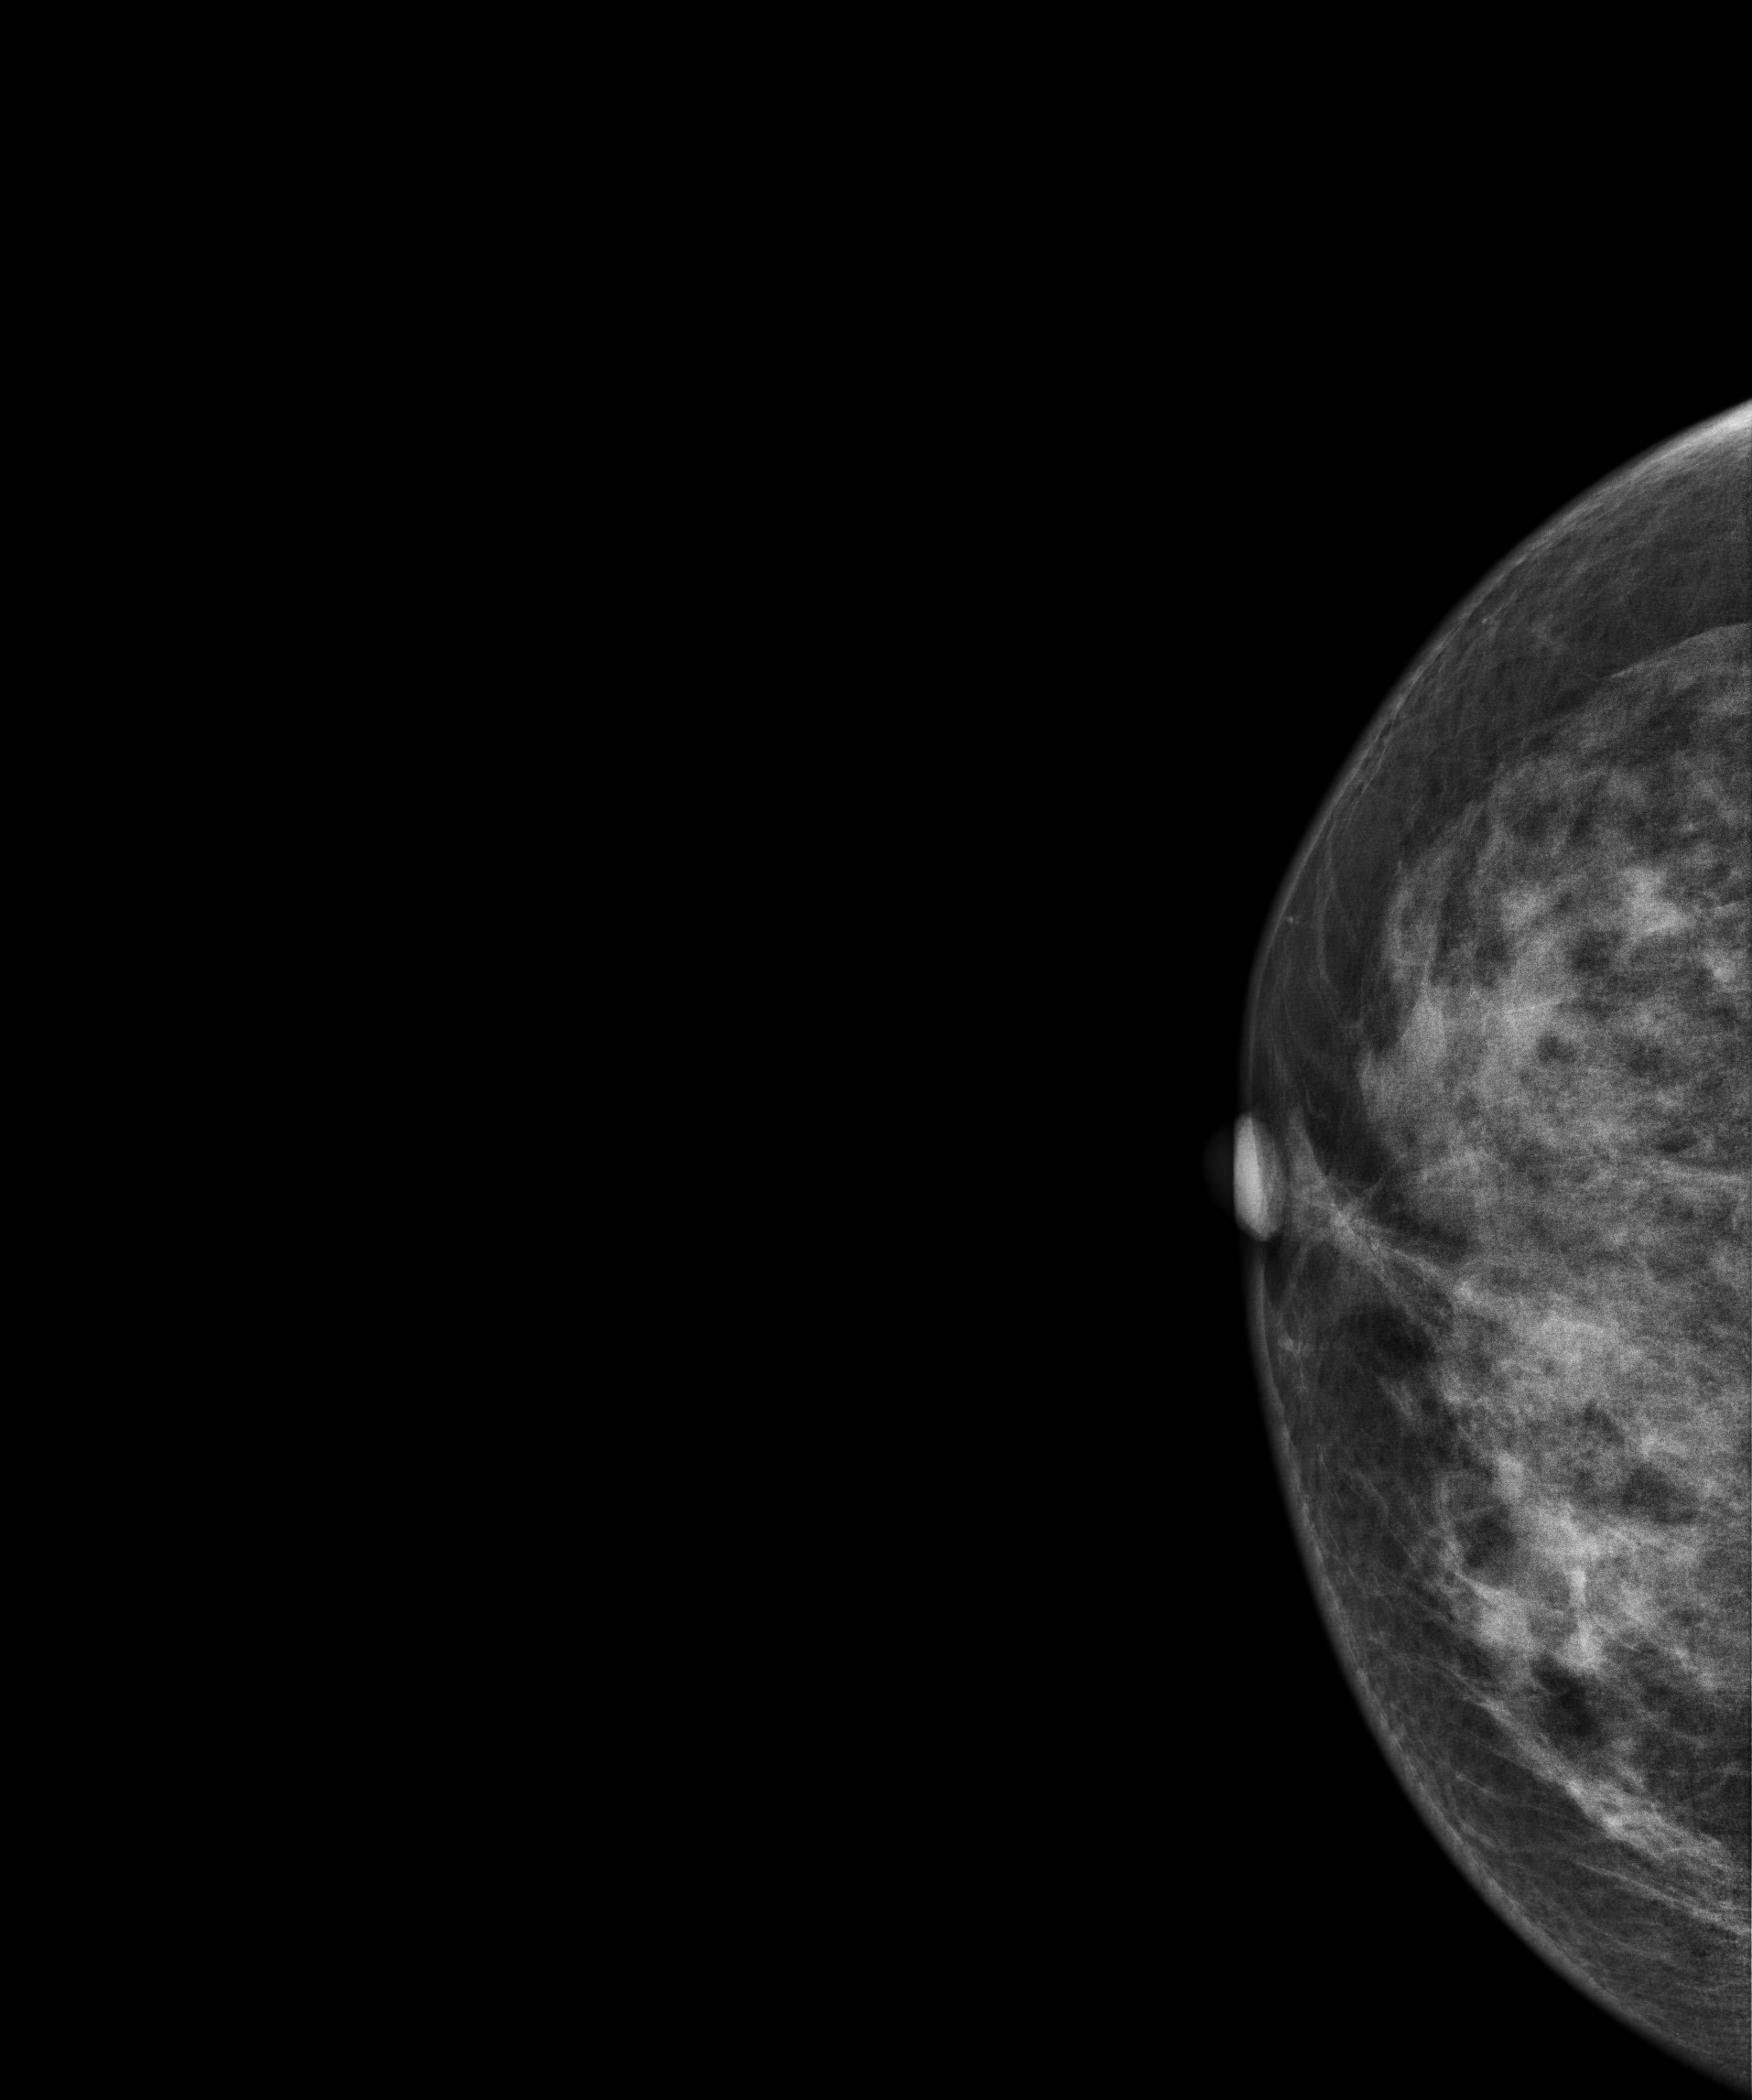
CC mammogram of the right breast. 34 y/o patient.
This breast has a mass, pathology-confirmed malignant. Molecular subtype: triple-negative.